Mammogram — right medio-lateral oblique. Patient age 35.
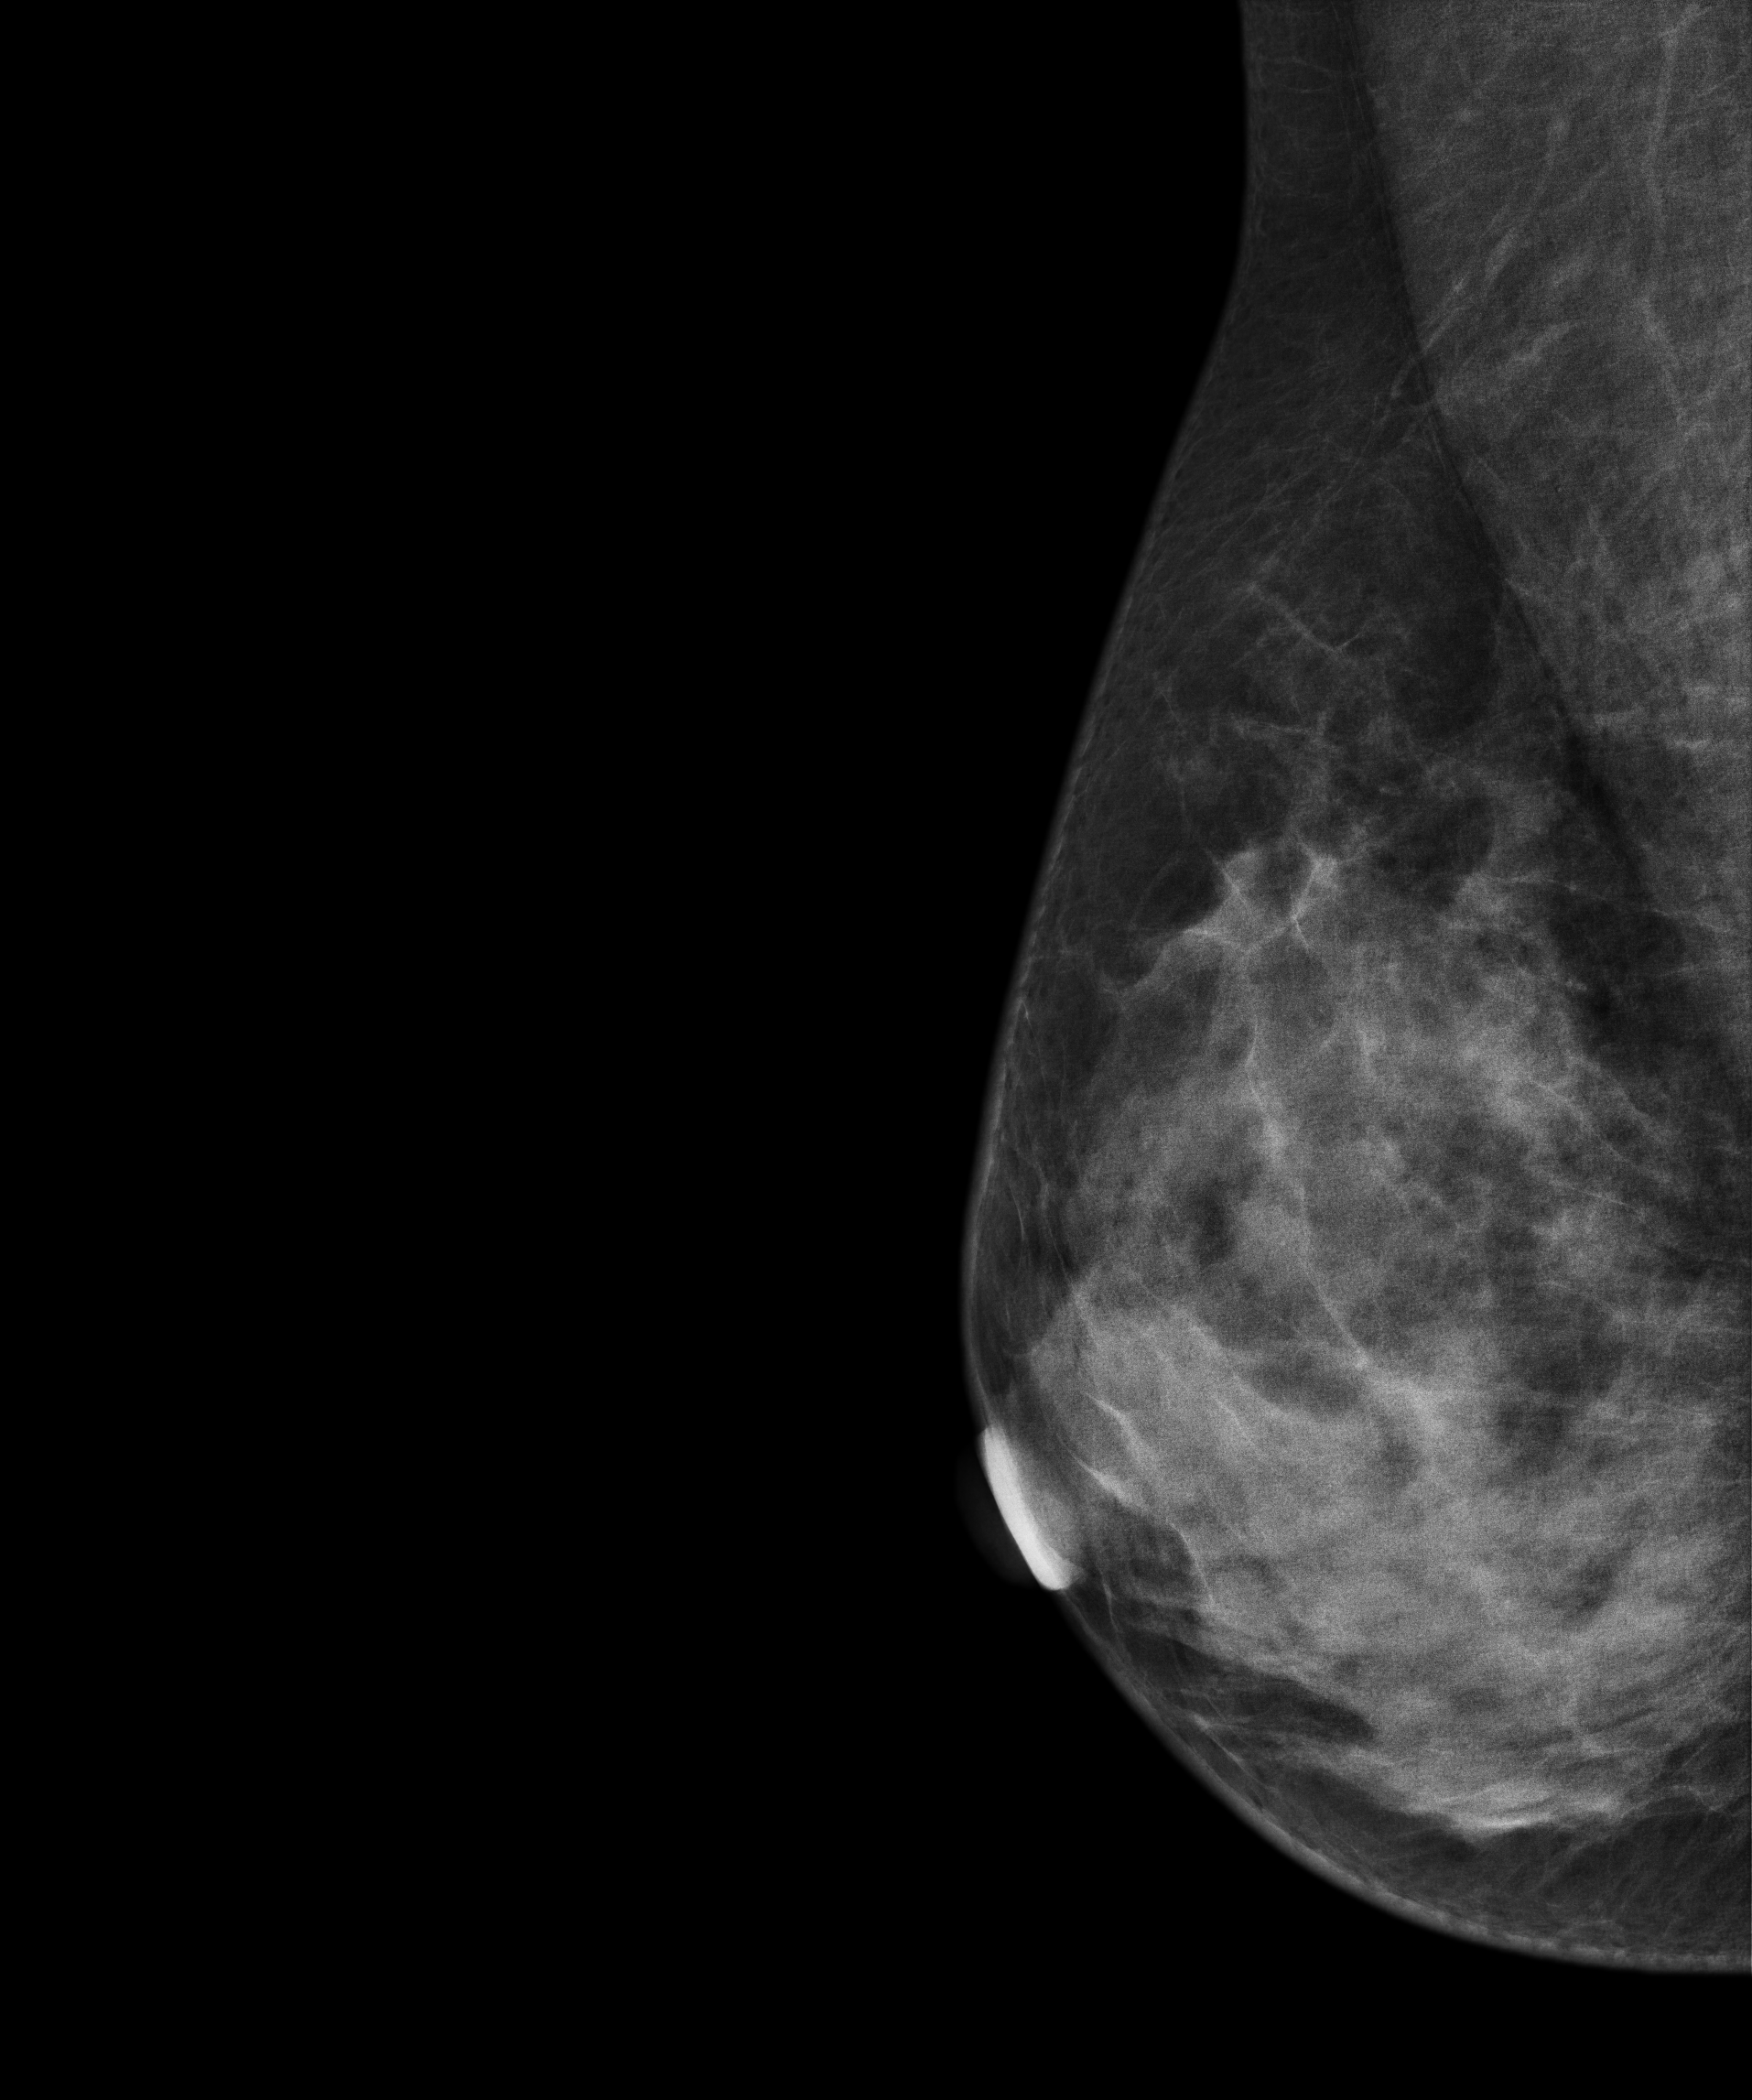
Contralateral breast — no documented abnormality on this side.